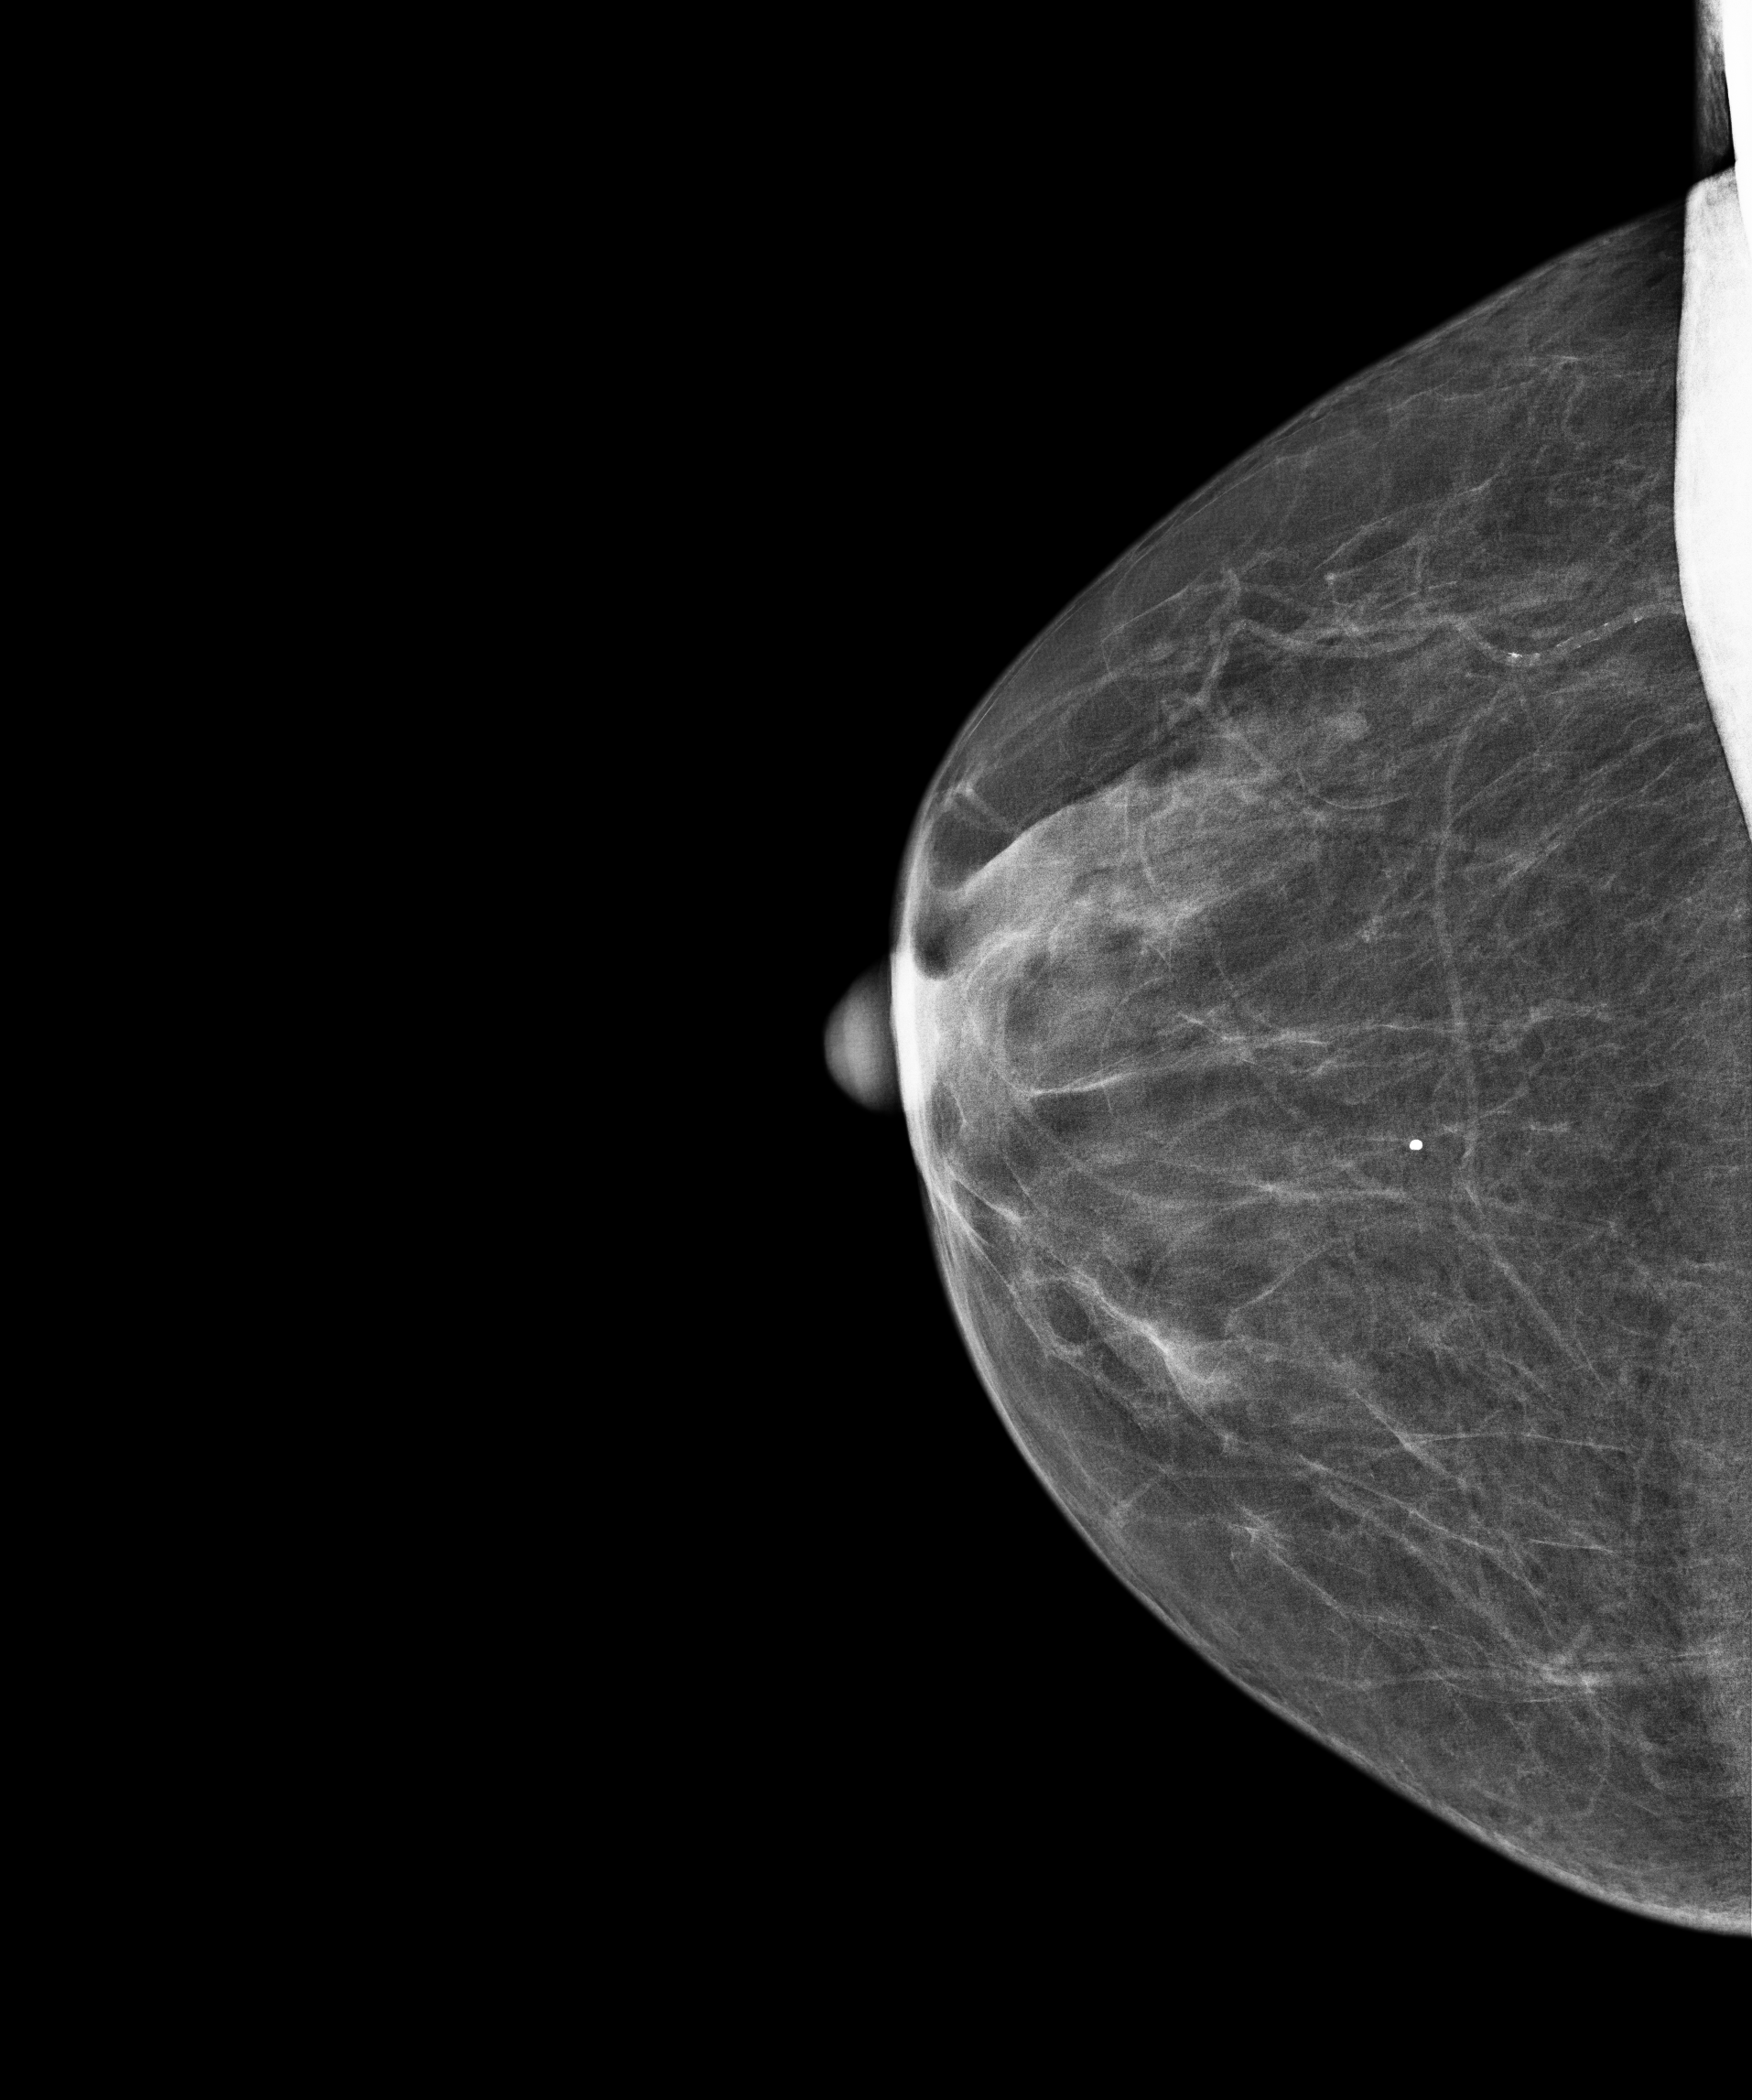
Digital mammography. Right breast, CC projection. Patient age 83.
Contralateral breast — no documented abnormality on this side.